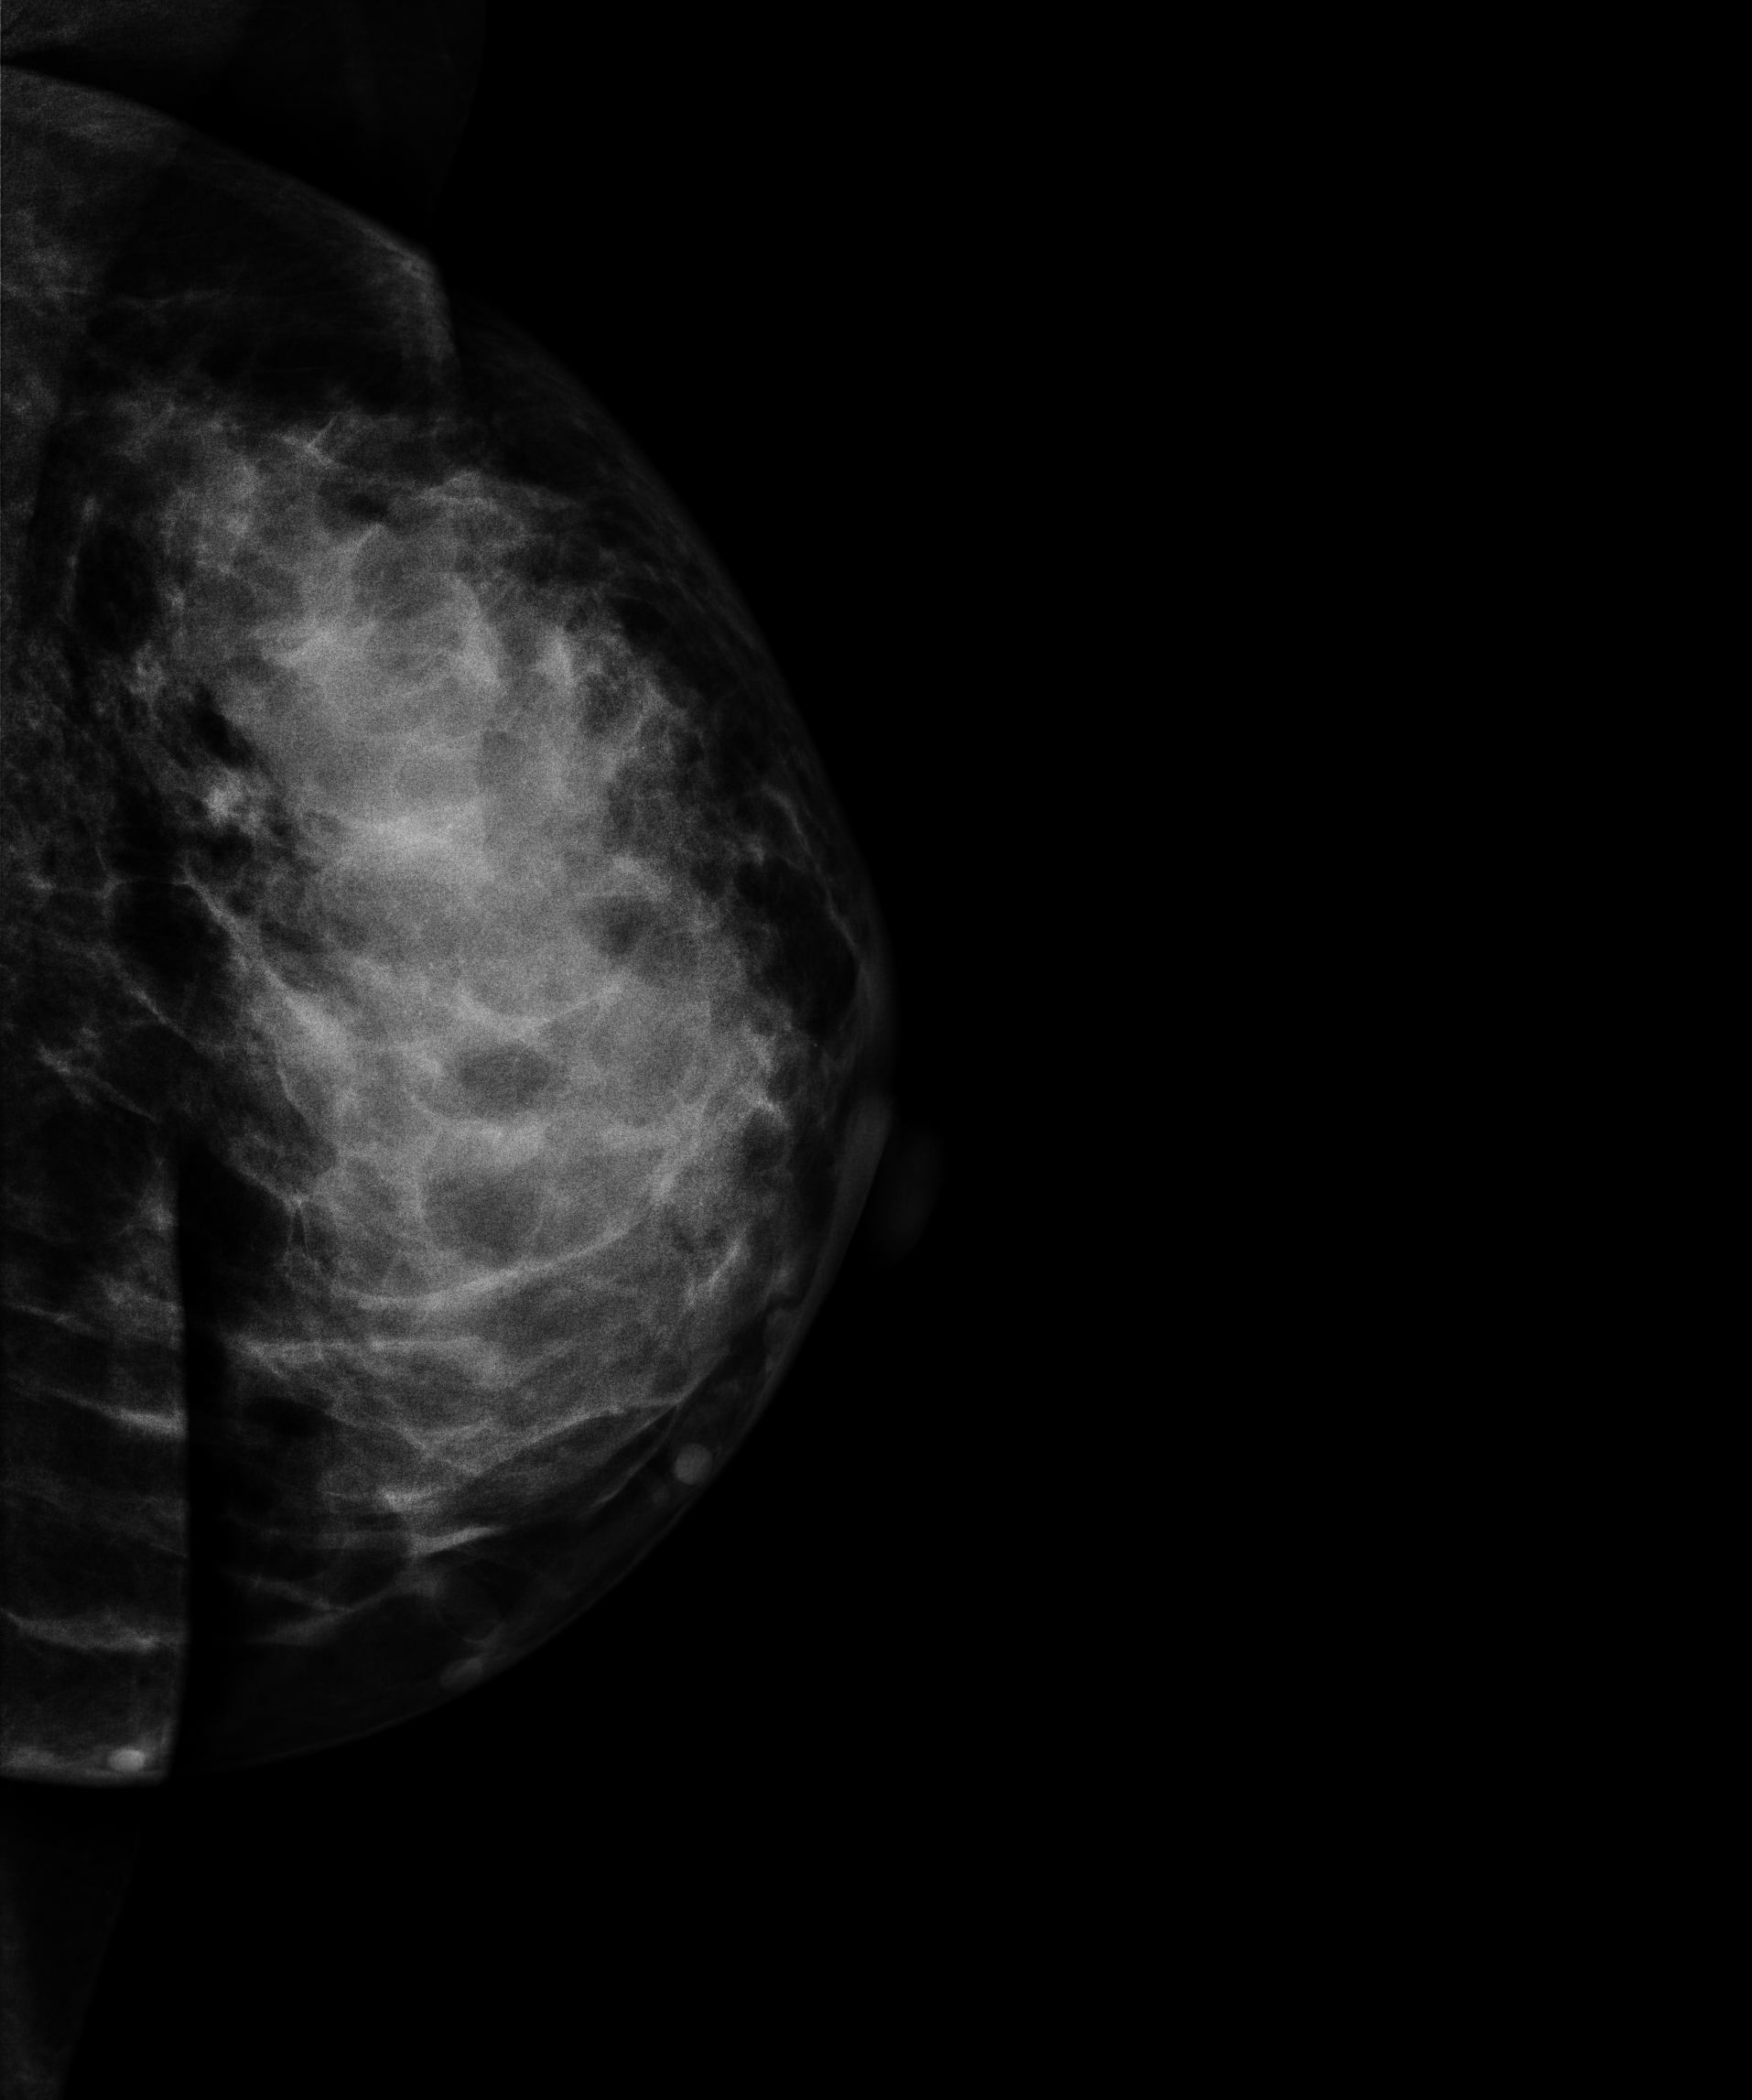
Medio-lateral oblique mammogram of the left breast. Patient age 50.
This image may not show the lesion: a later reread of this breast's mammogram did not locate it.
This breast has calcifications, biopsy-proven malignant.